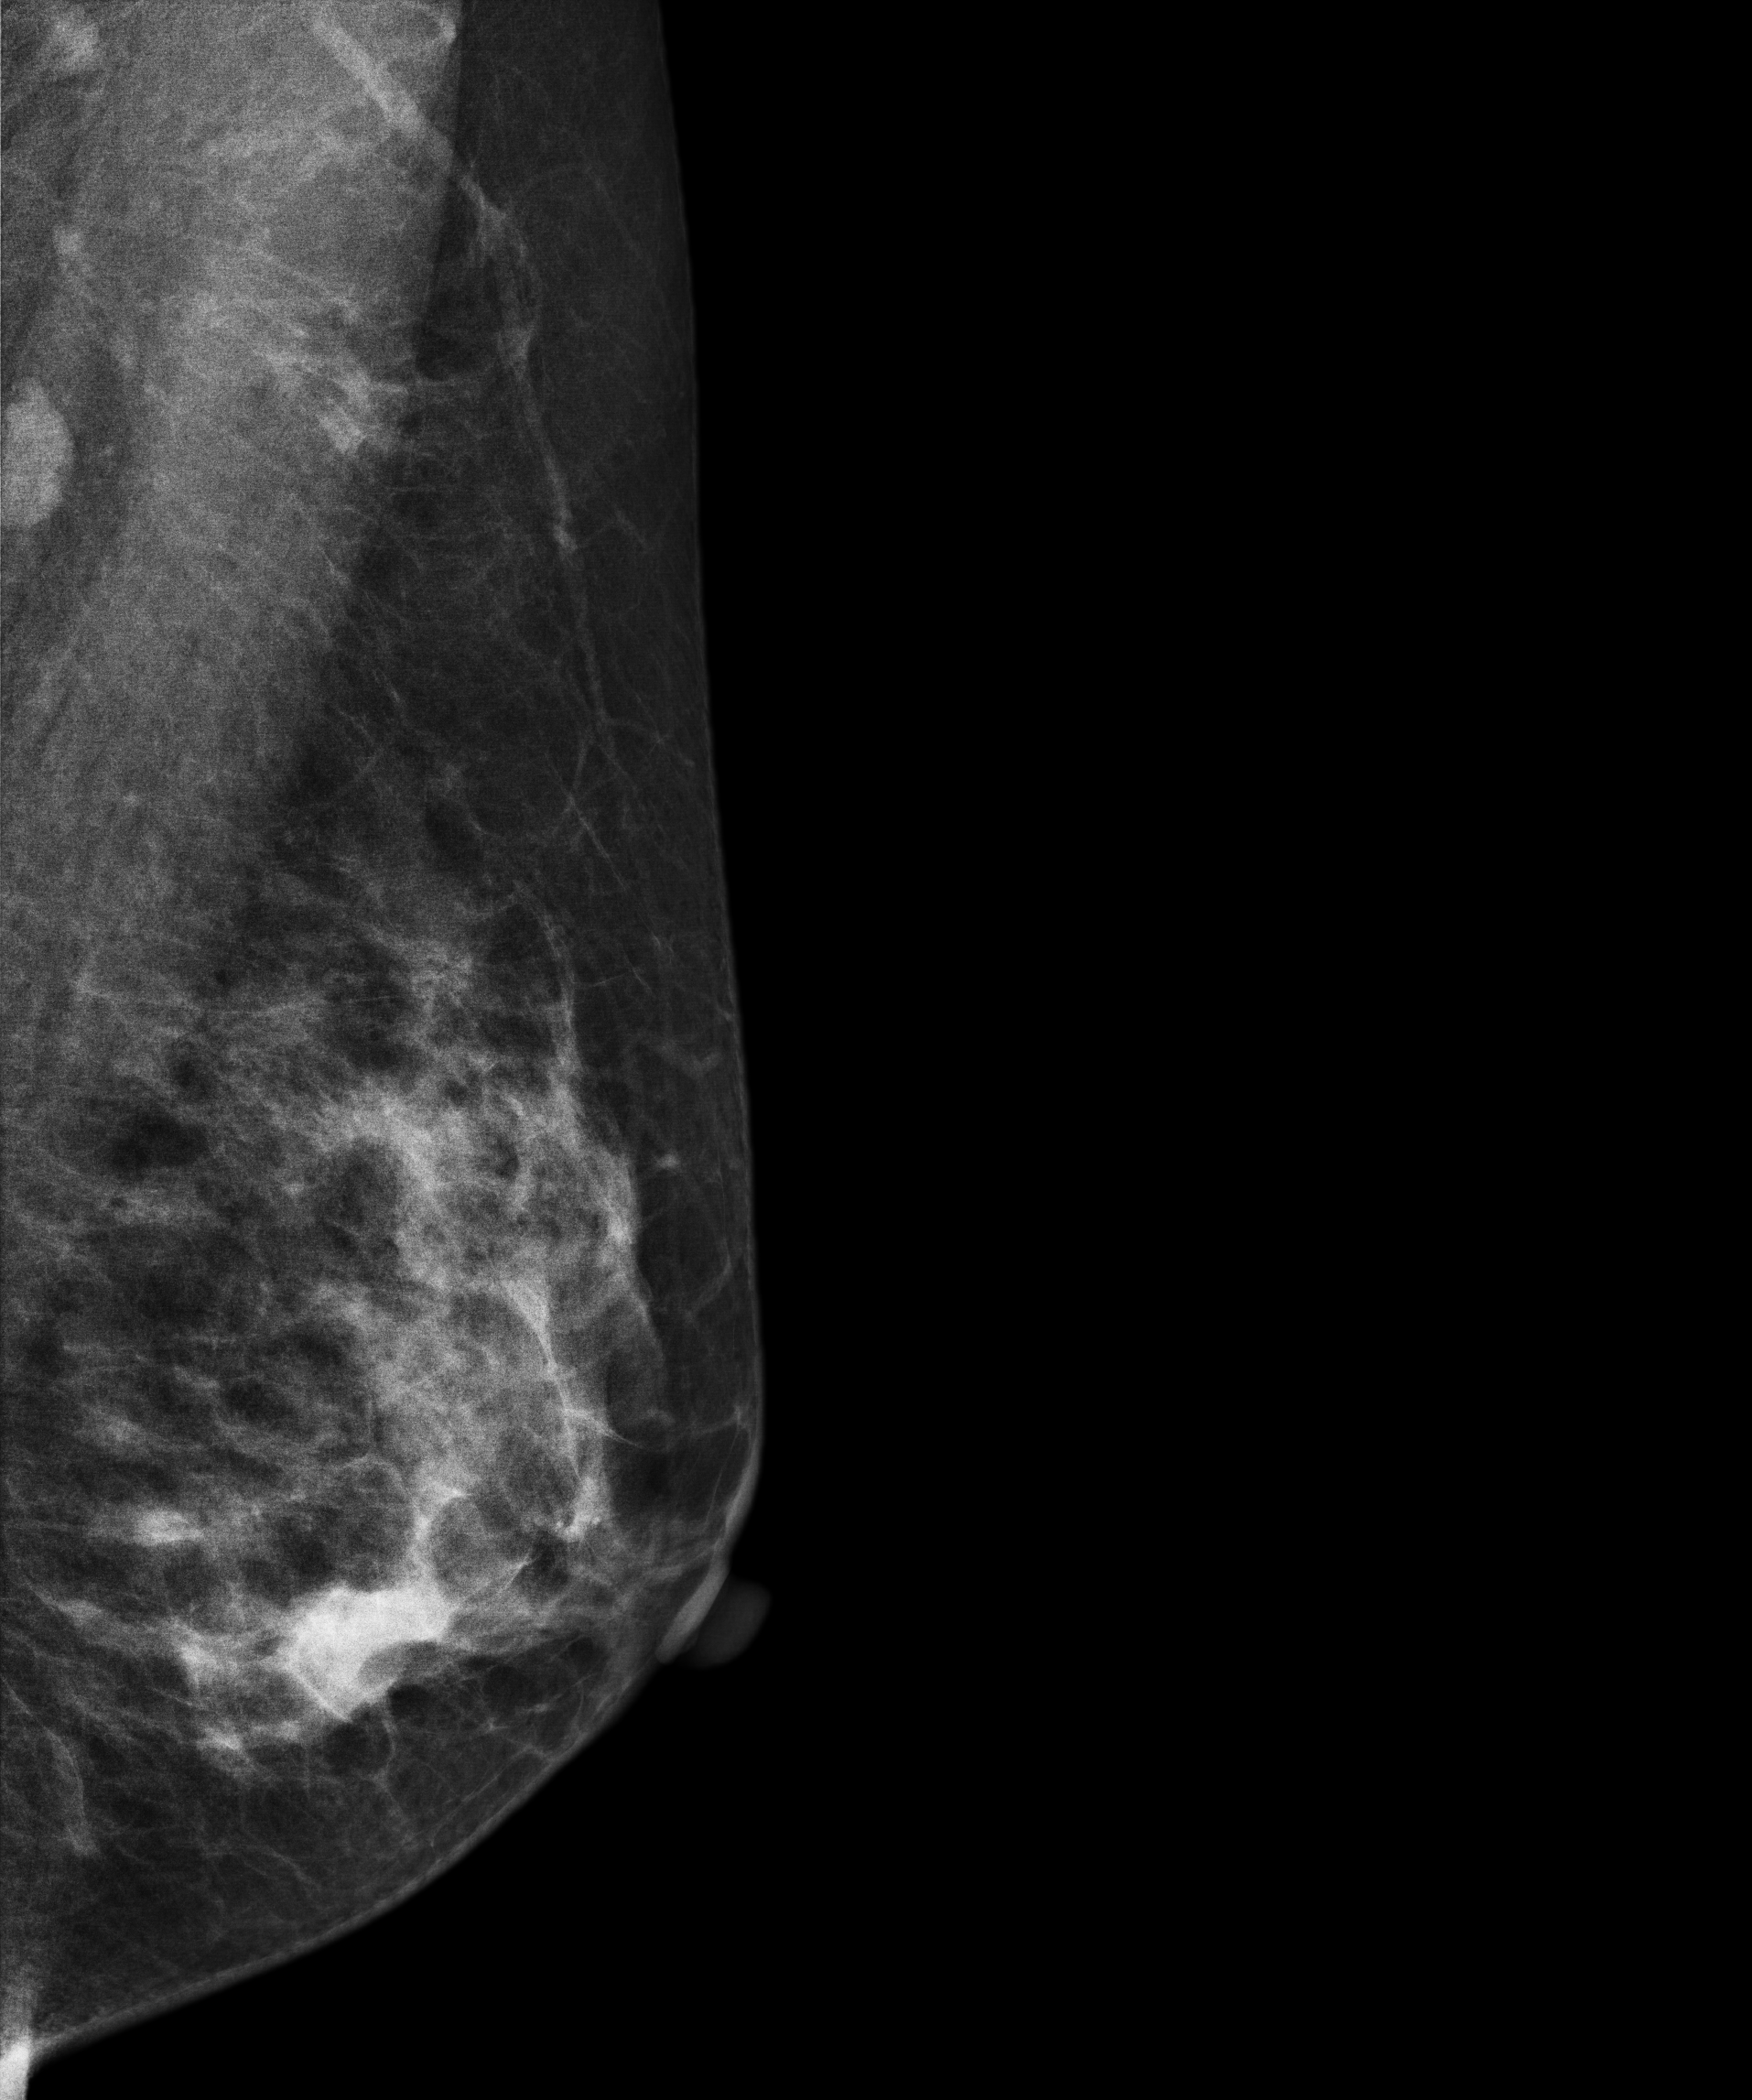
Medio-lateral oblique mammogram of the left breast. 51-year-old patient.
This breast has a mass, pathology-confirmed malignant.